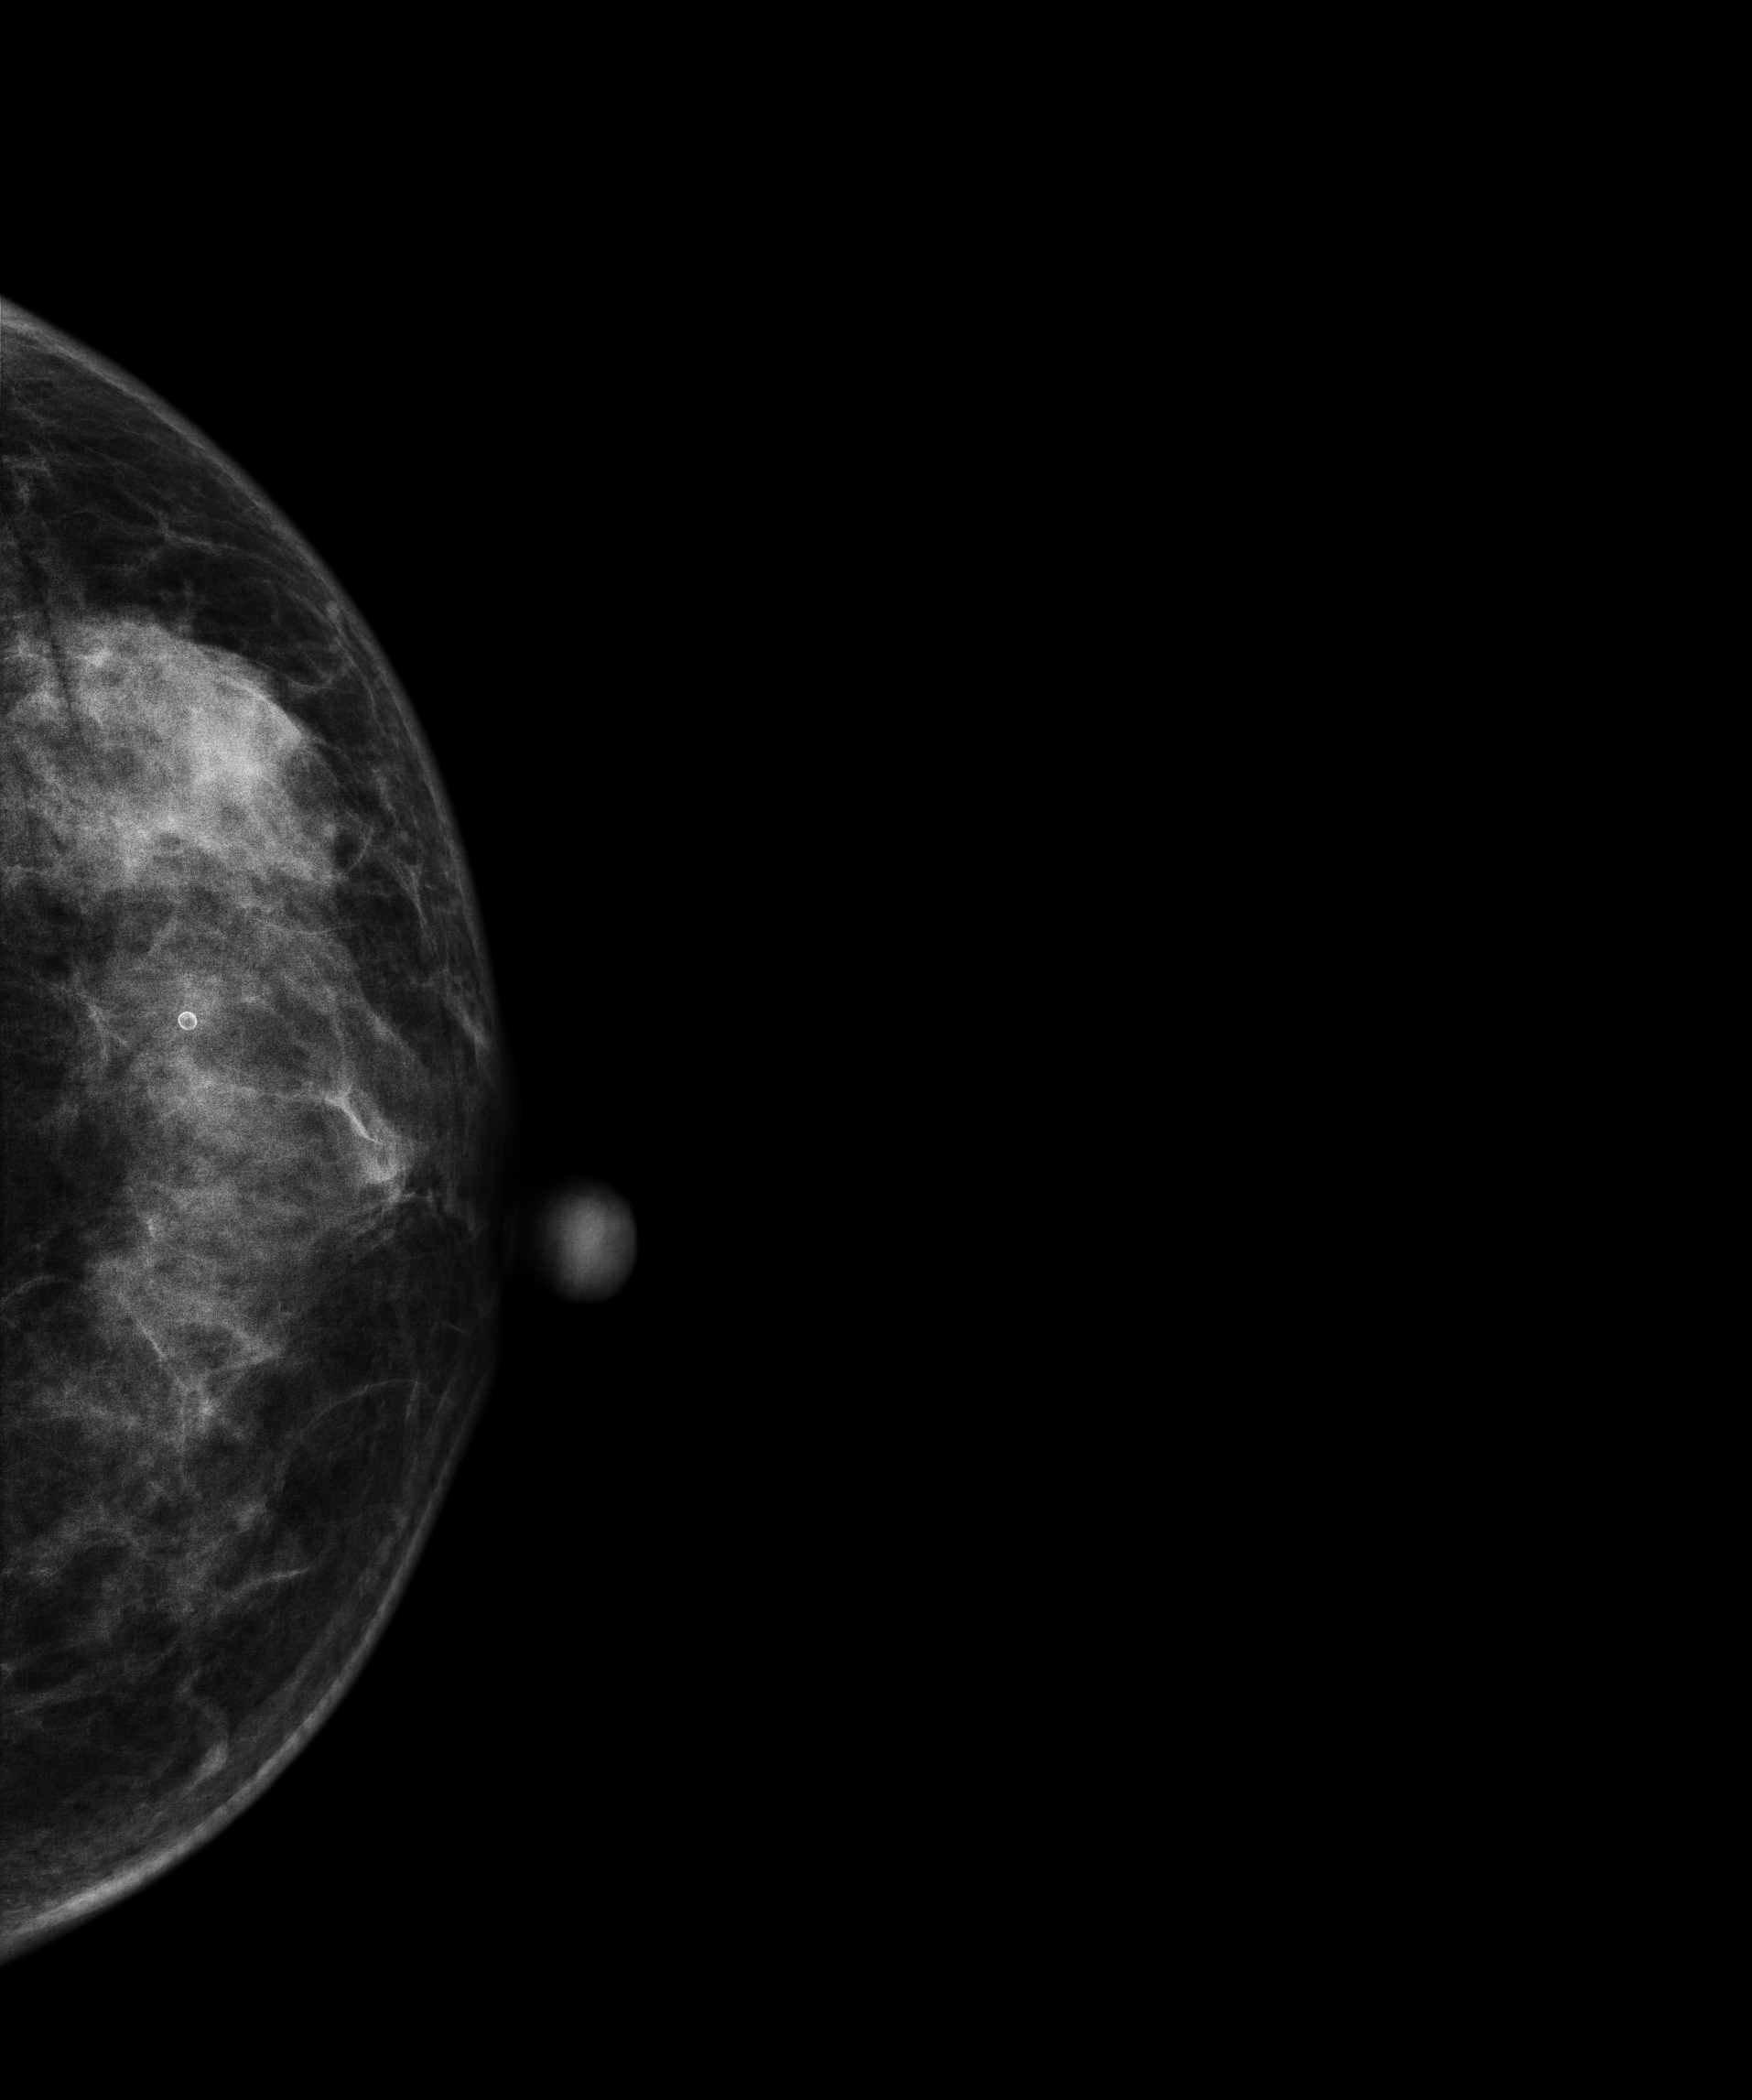
CC mammogram of the left breast. Patient age 52.
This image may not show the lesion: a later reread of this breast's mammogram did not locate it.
This breast has a mass, biopsy-confirmed malignant. Molecular subtype: HER2-enriched.